CC mammogram of the right breast. 48-year-old patient.
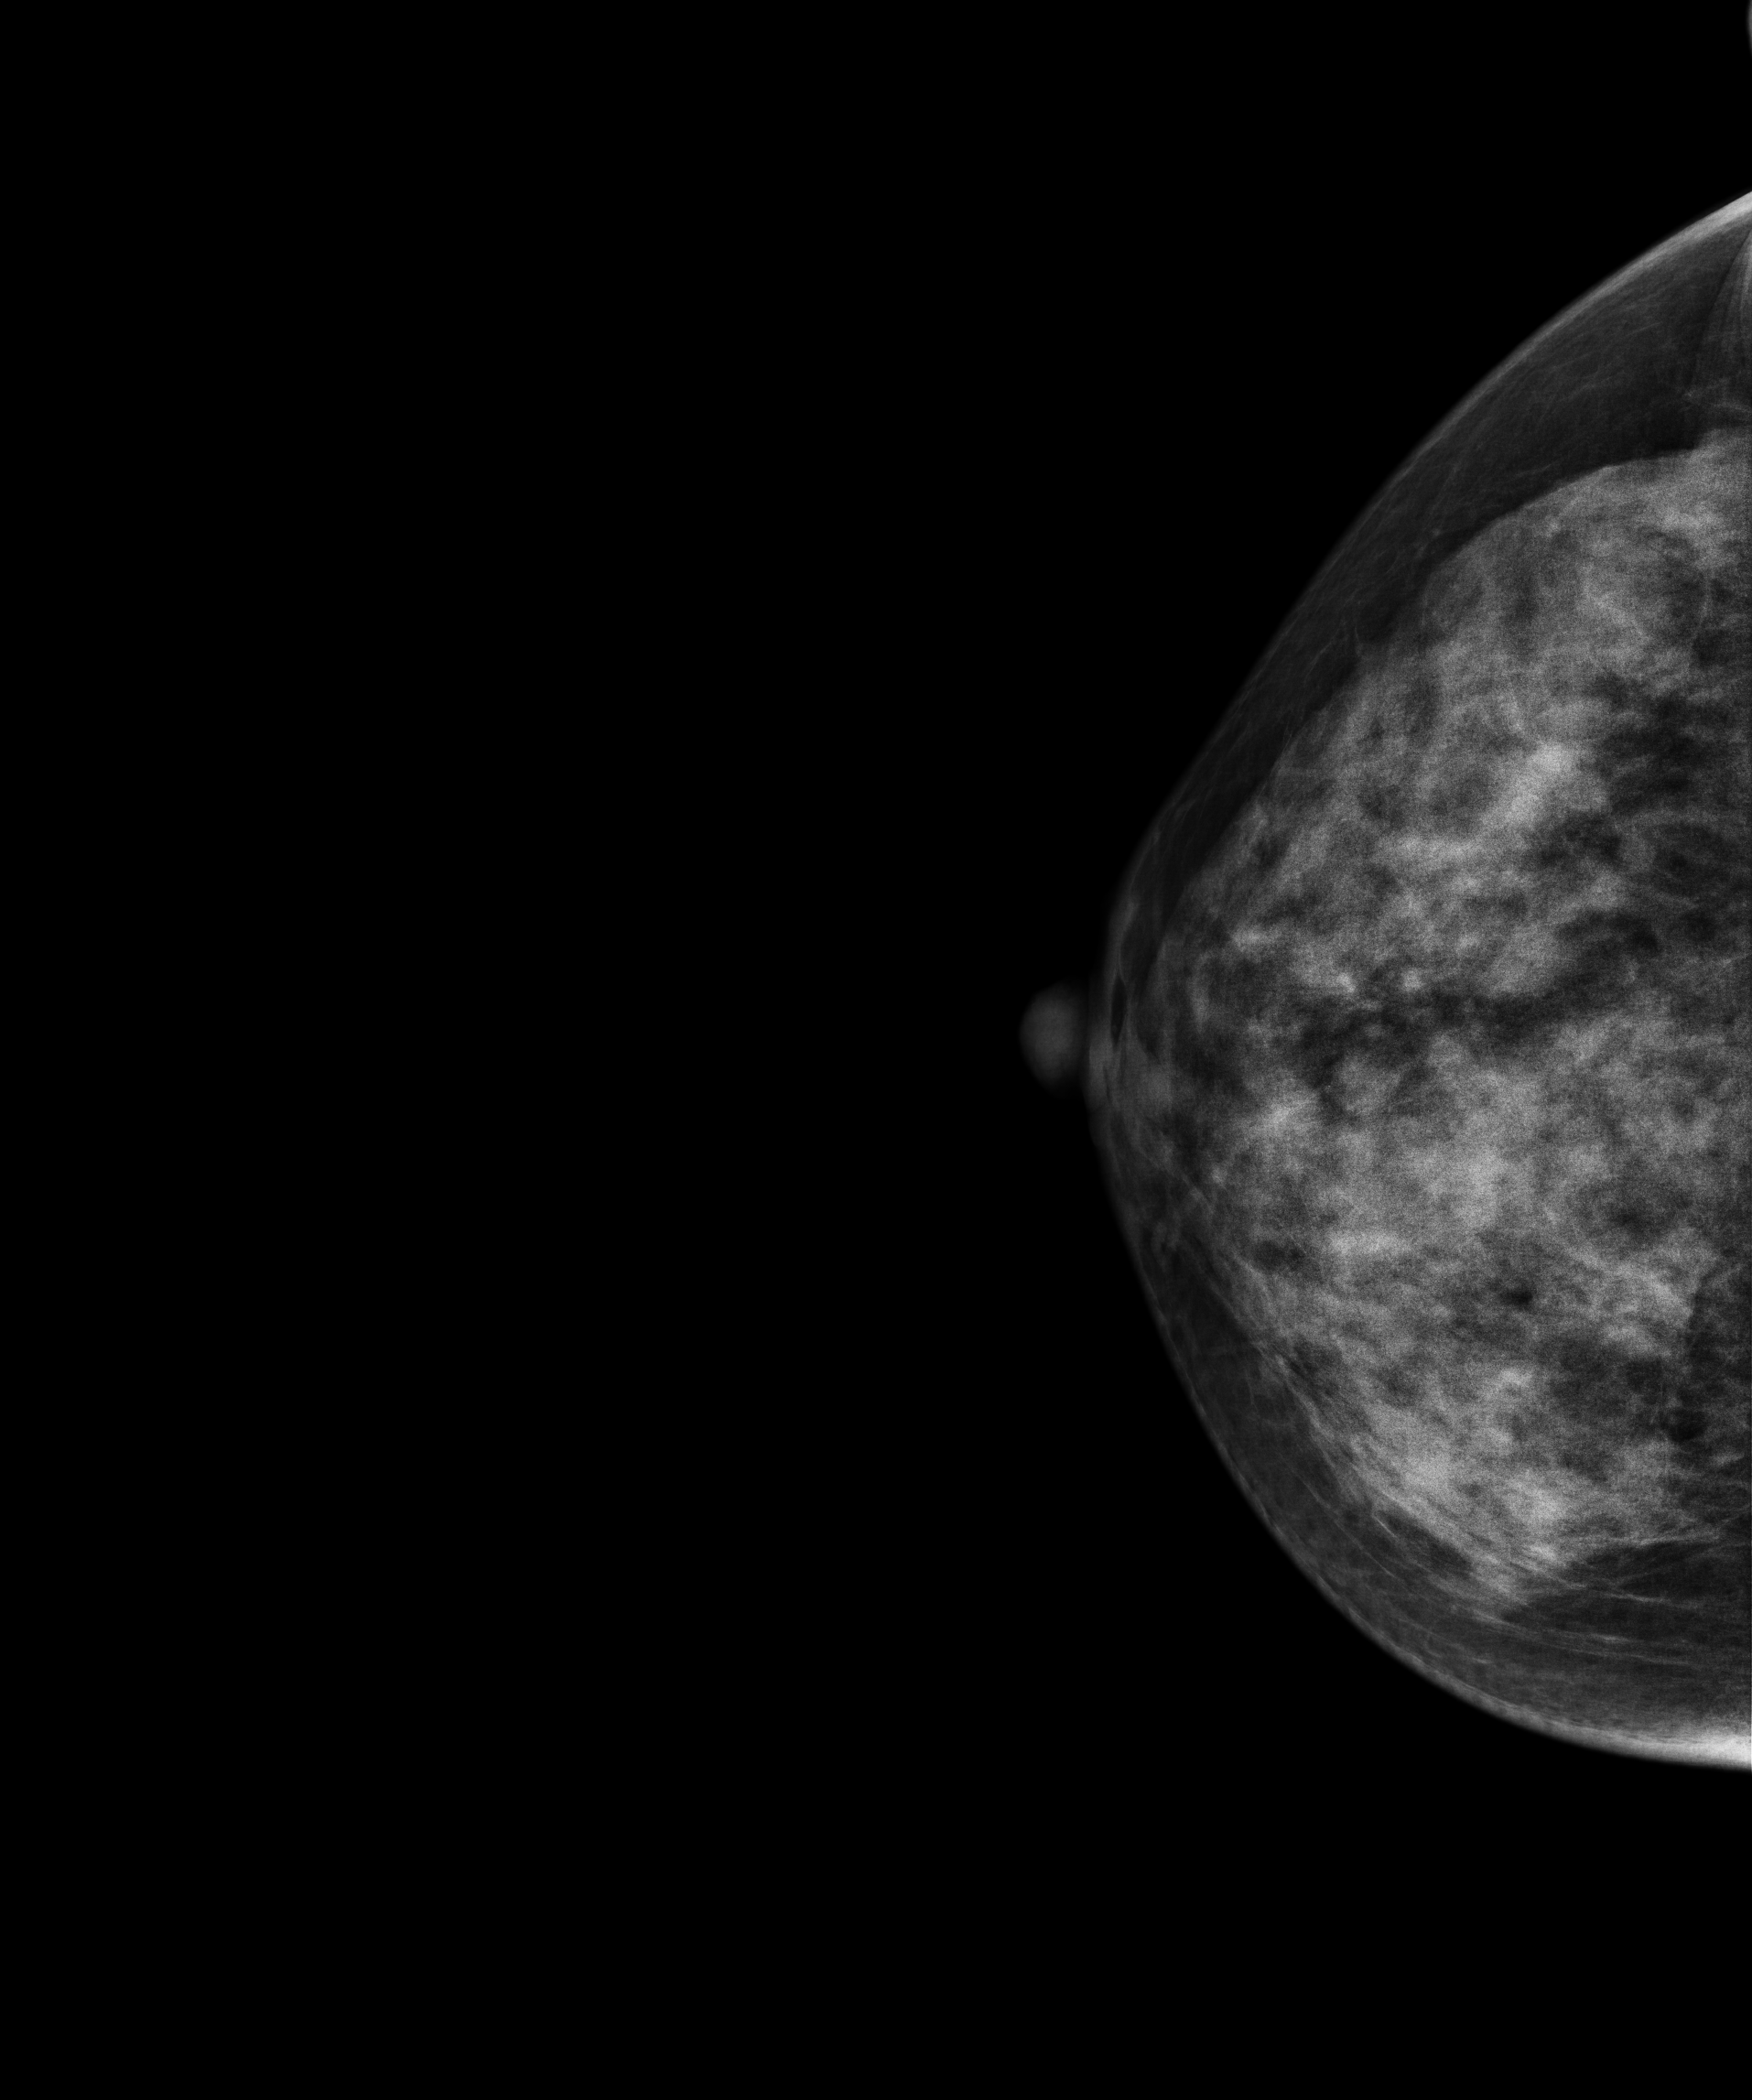
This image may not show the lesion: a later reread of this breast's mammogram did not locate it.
This breast has a mass and calcifications, pathology-confirmed benign.